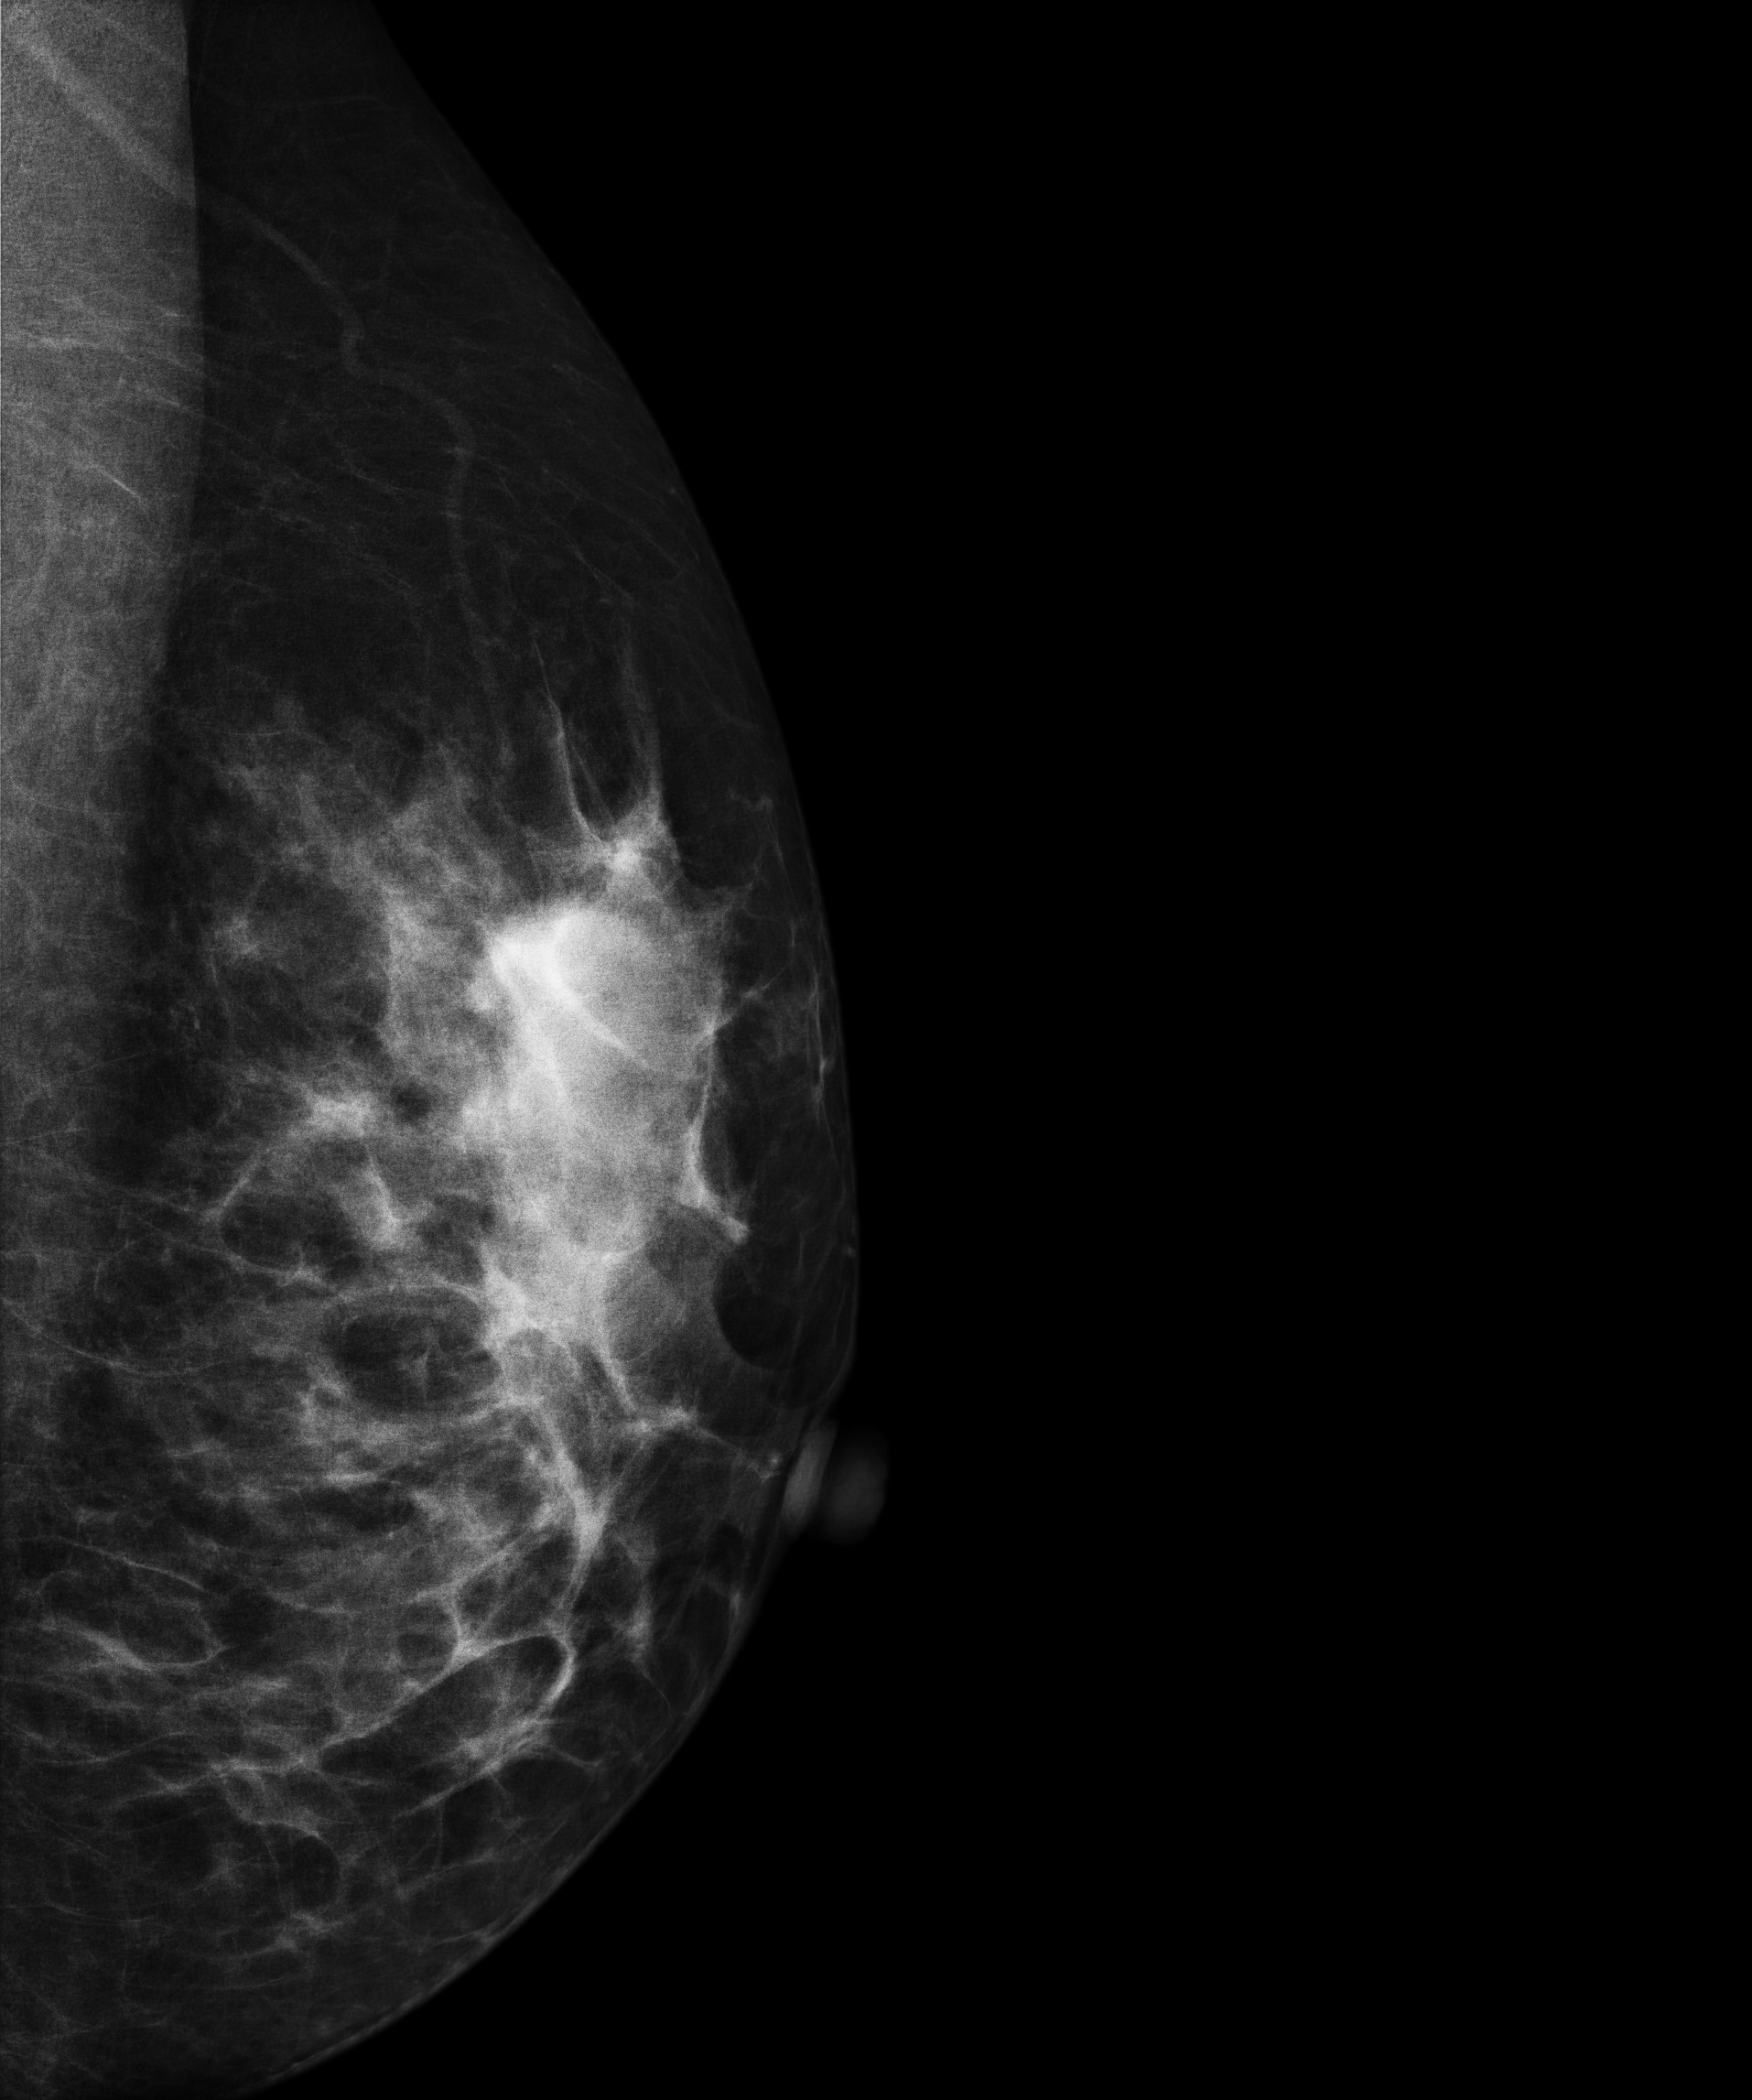
Mammogram — left medio-lateral oblique. 41 y/o patient.
This breast has a mass, biopsy-proven malignant. Molecular subtype: luminal B.